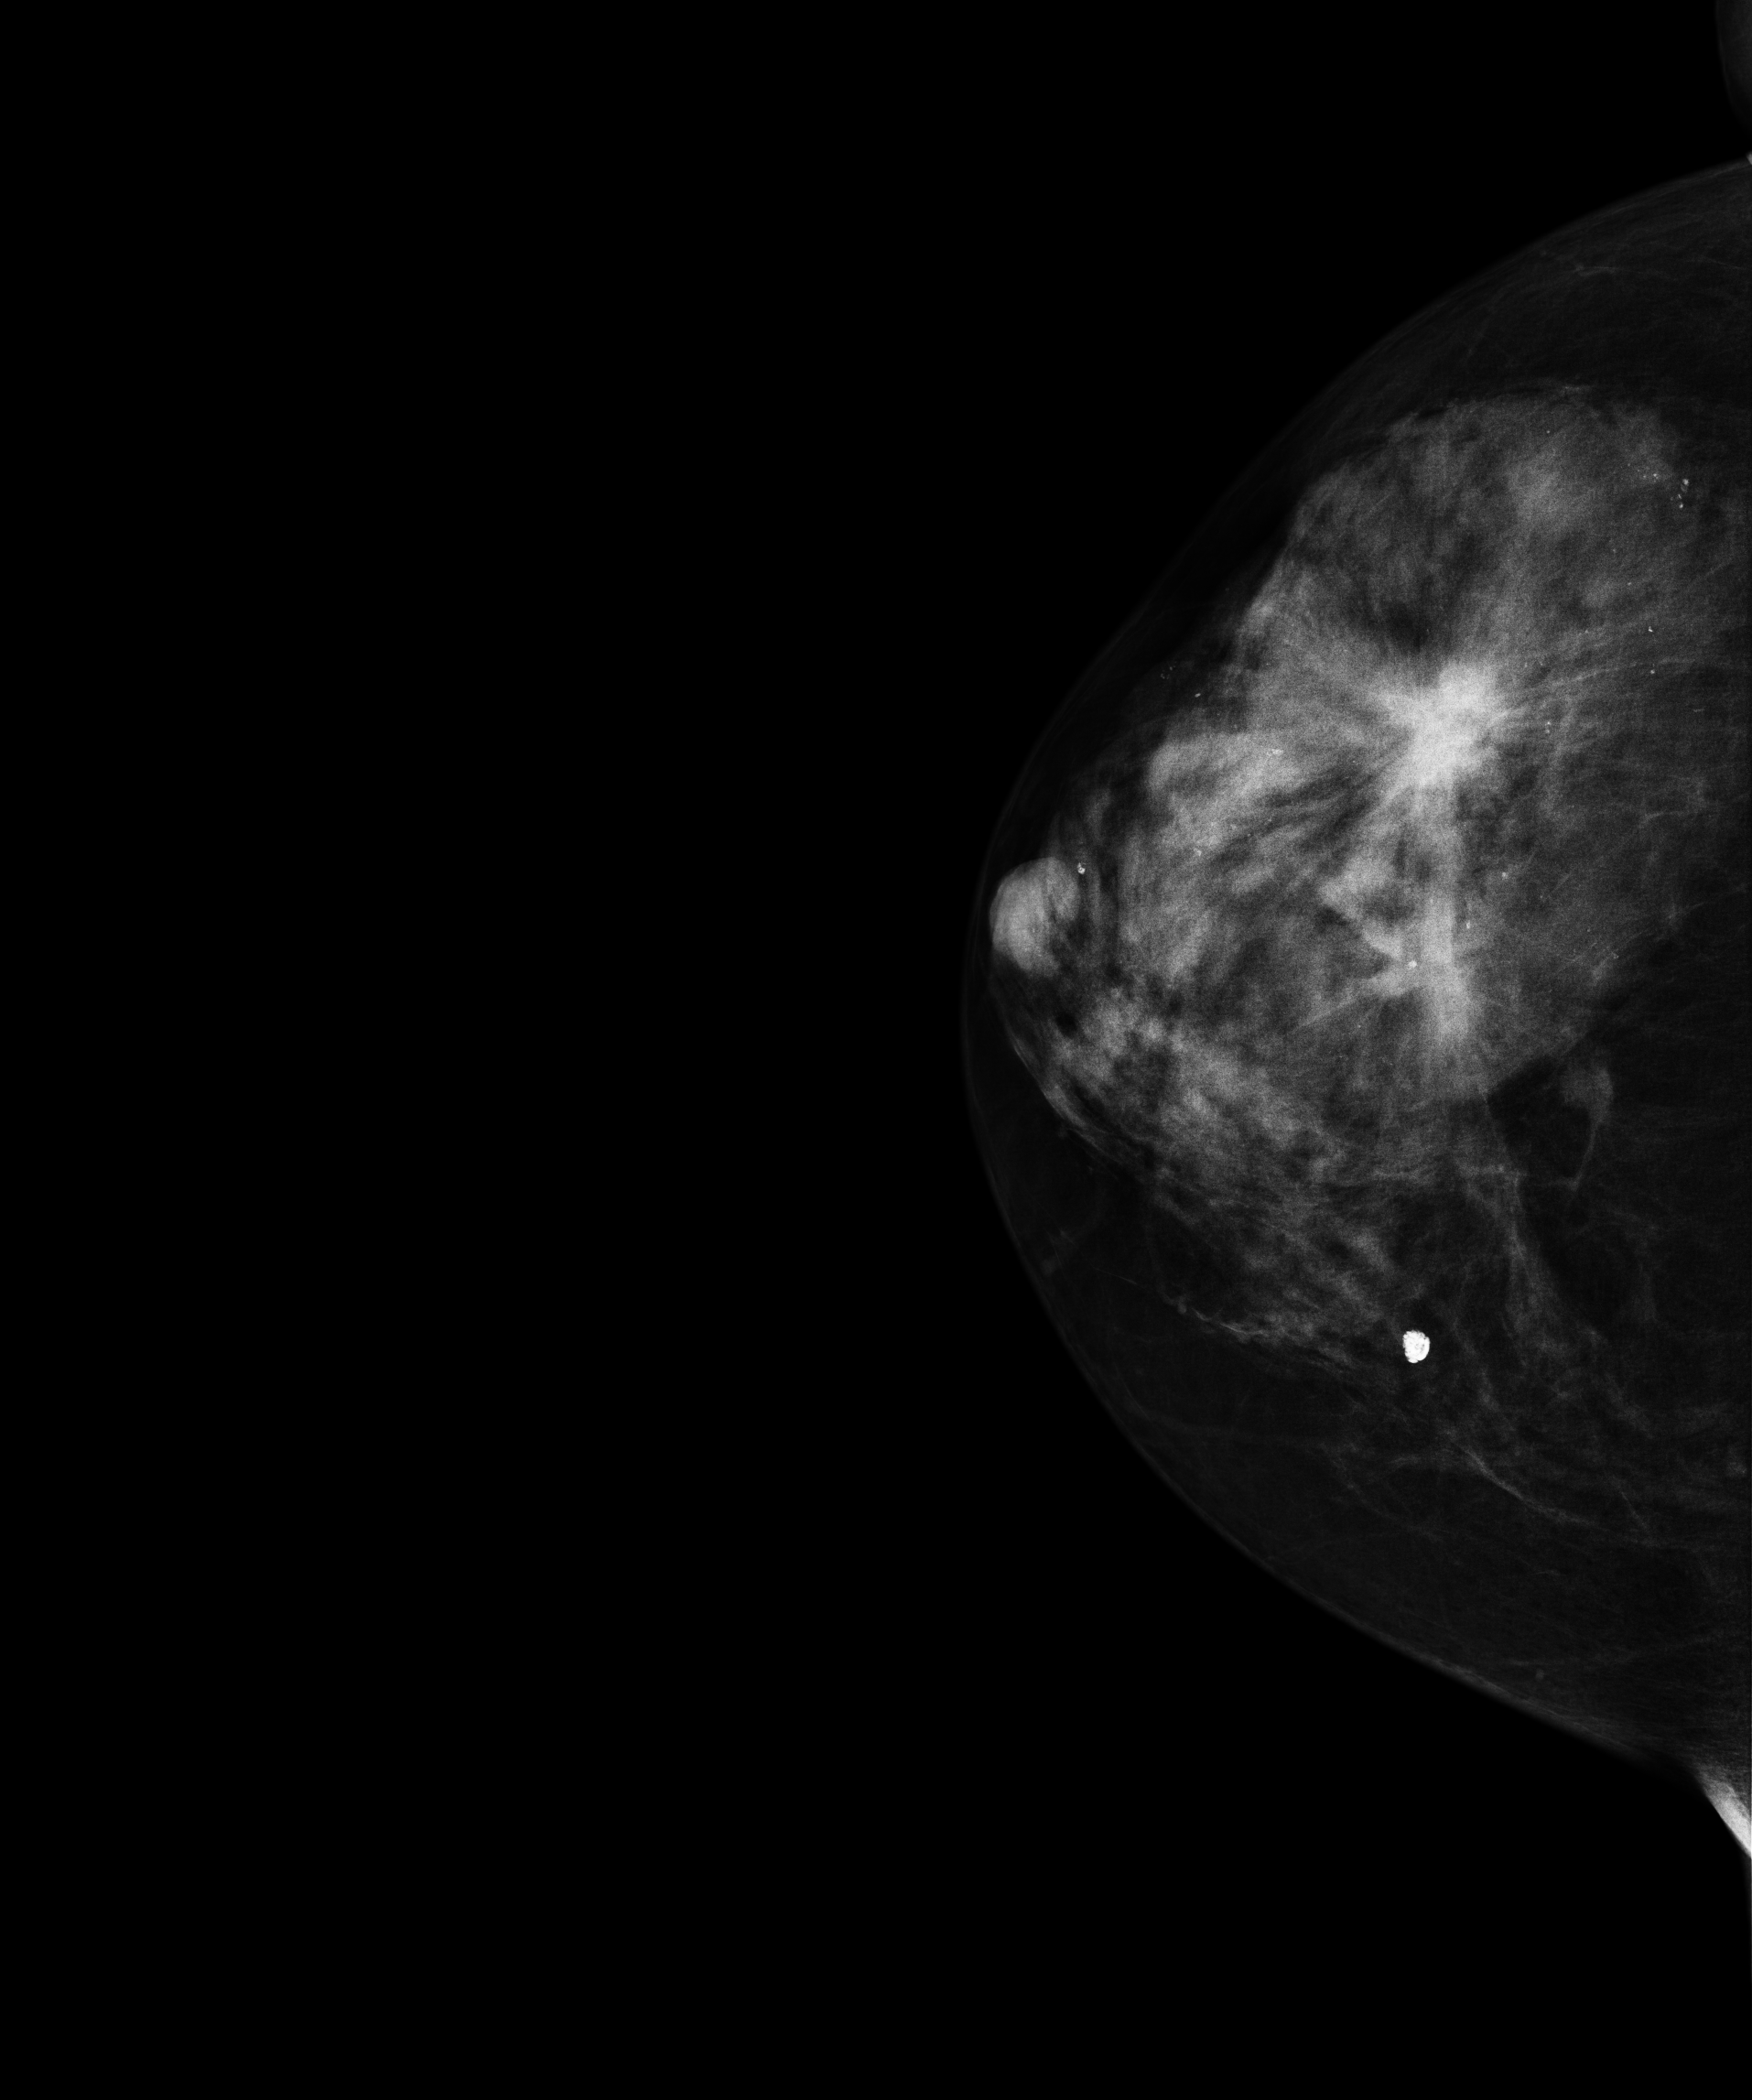
Mammogram — right cranio-caudal. Patient age 48.
This breast has a mass and calcifications, biopsy-proven malignant.